Mammogram, left breast, CC view. 57 y/o patient.
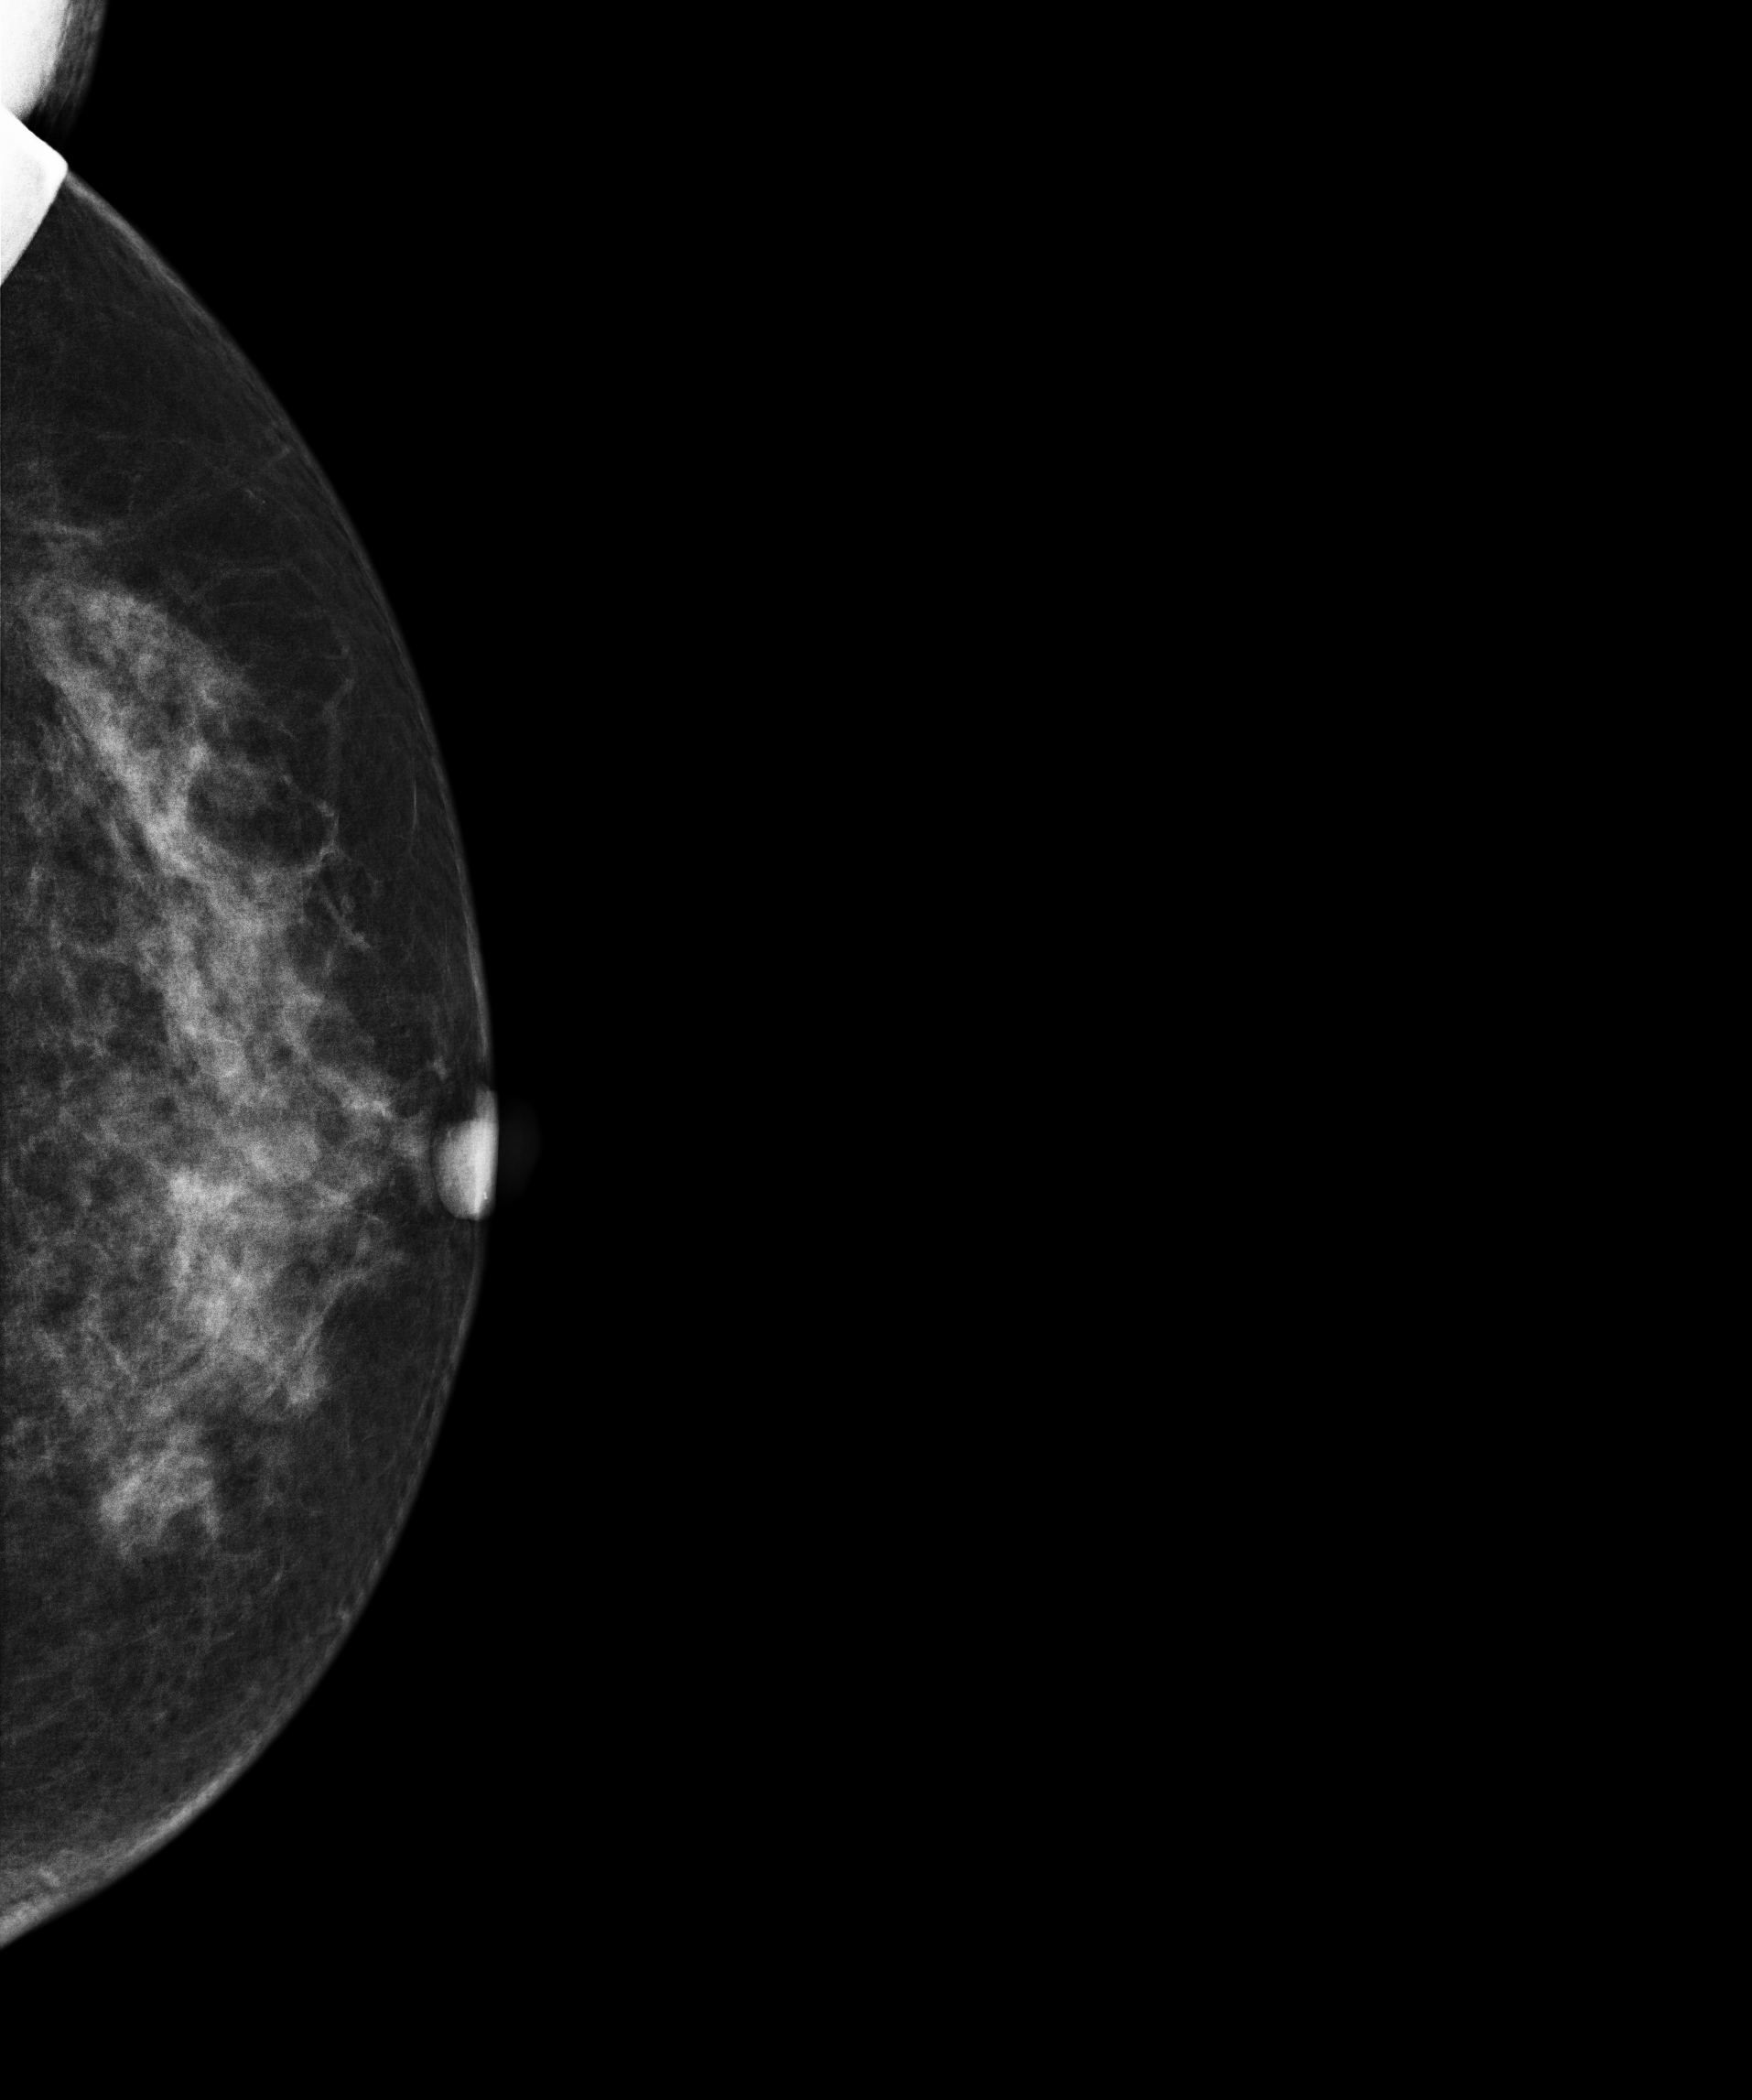
This breast has a mass, biopsy-confirmed malignant. Molecular subtype: luminal A.